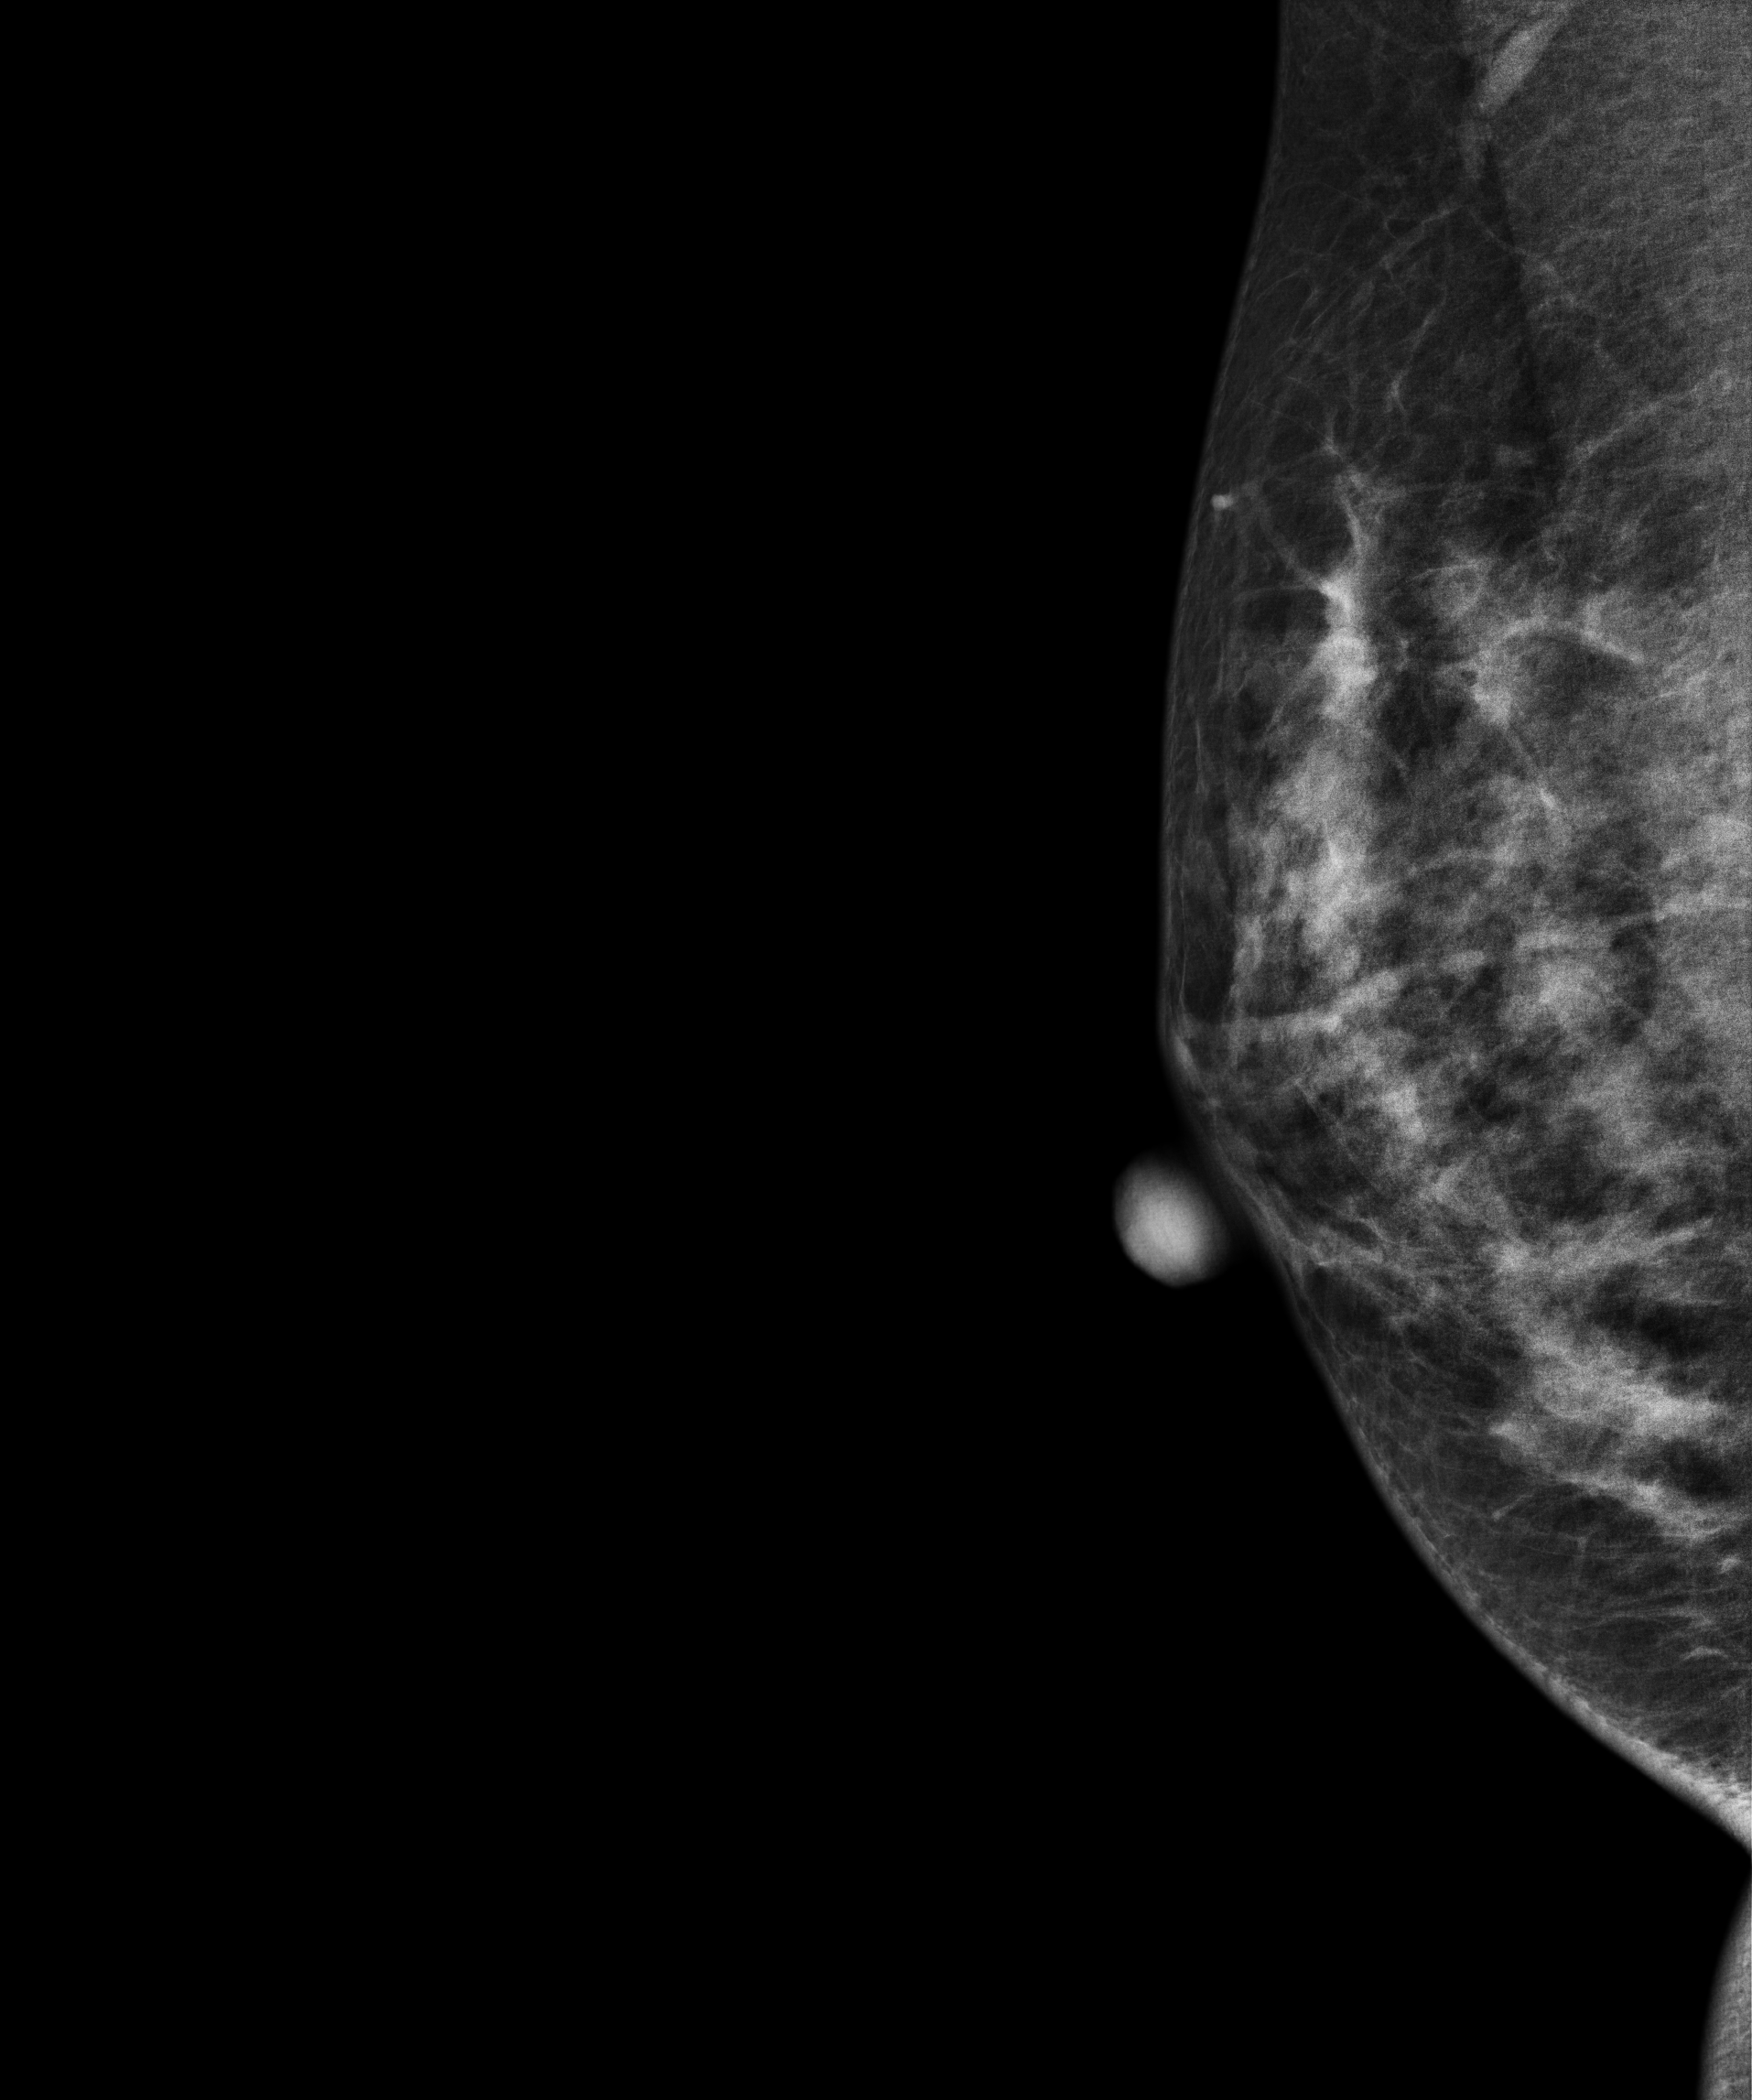
Digital mammography. Right breast, MLO projection. 43-year-old patient.
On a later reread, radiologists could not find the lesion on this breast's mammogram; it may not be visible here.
This breast has a mass, biopsy-proven benign.